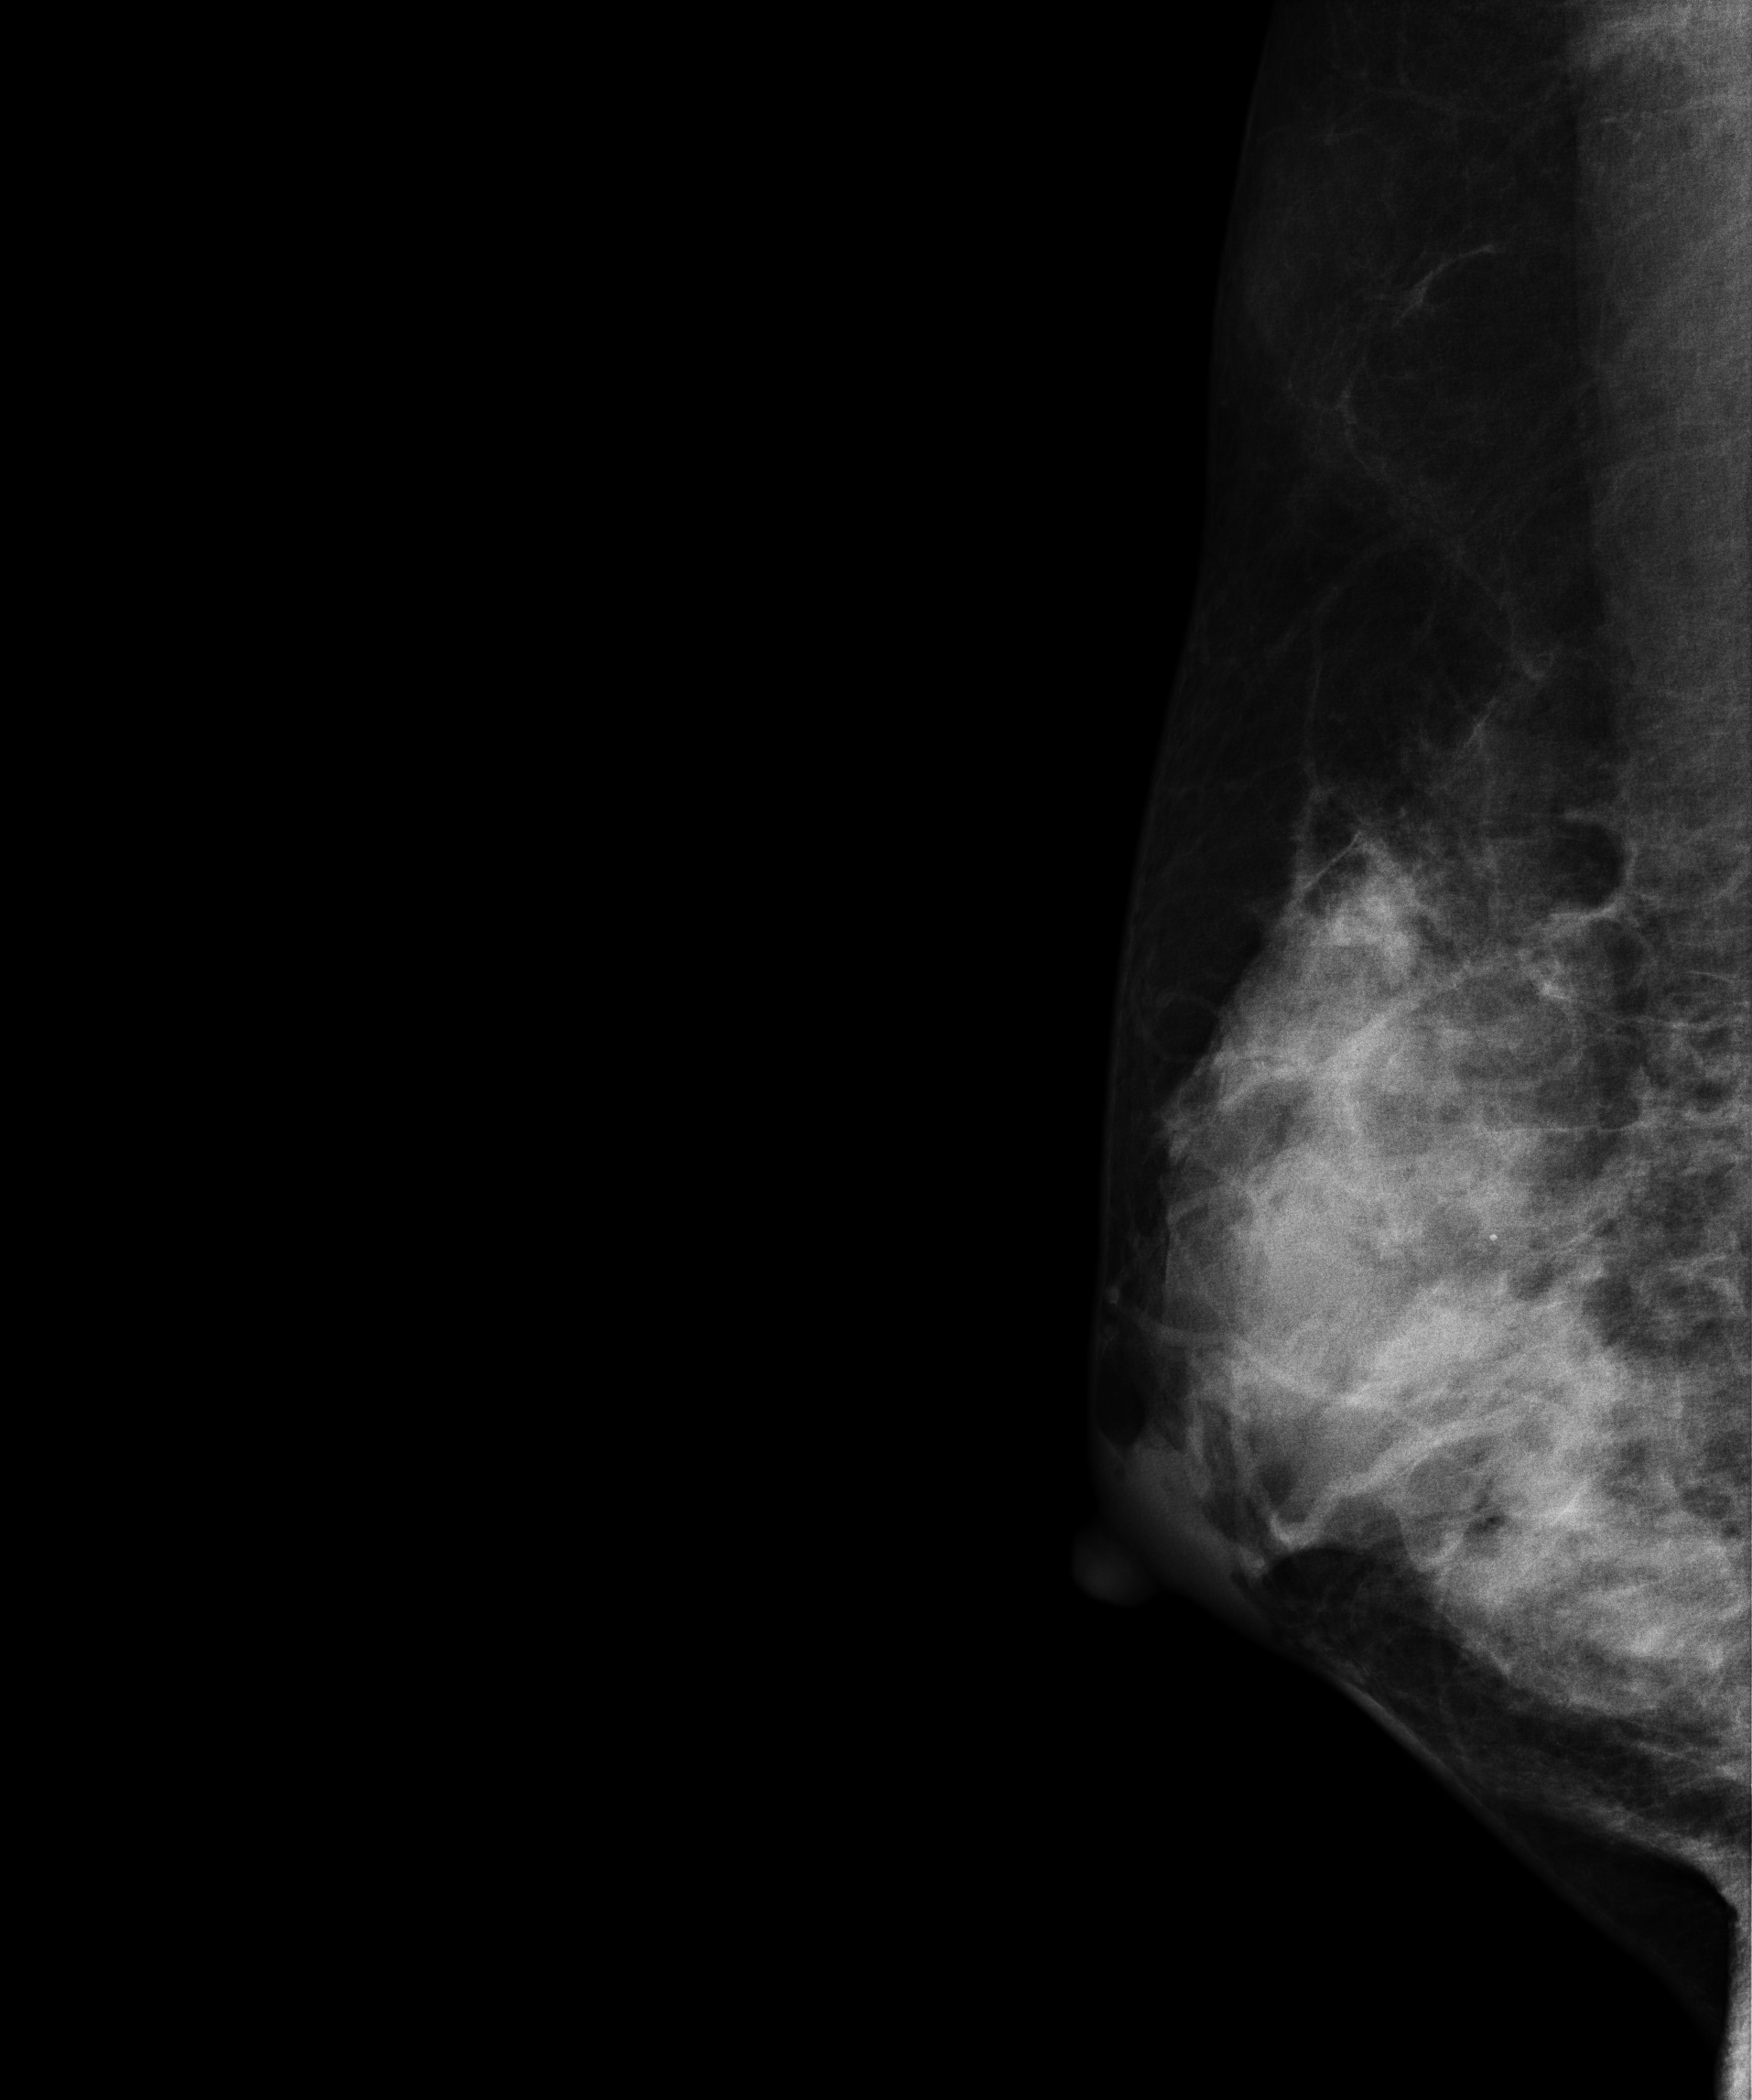
Mammogram, right breast, MLO view. Patient age 48.
This breast has a mass, biopsy-proven malignant. Molecular subtype: luminal B.